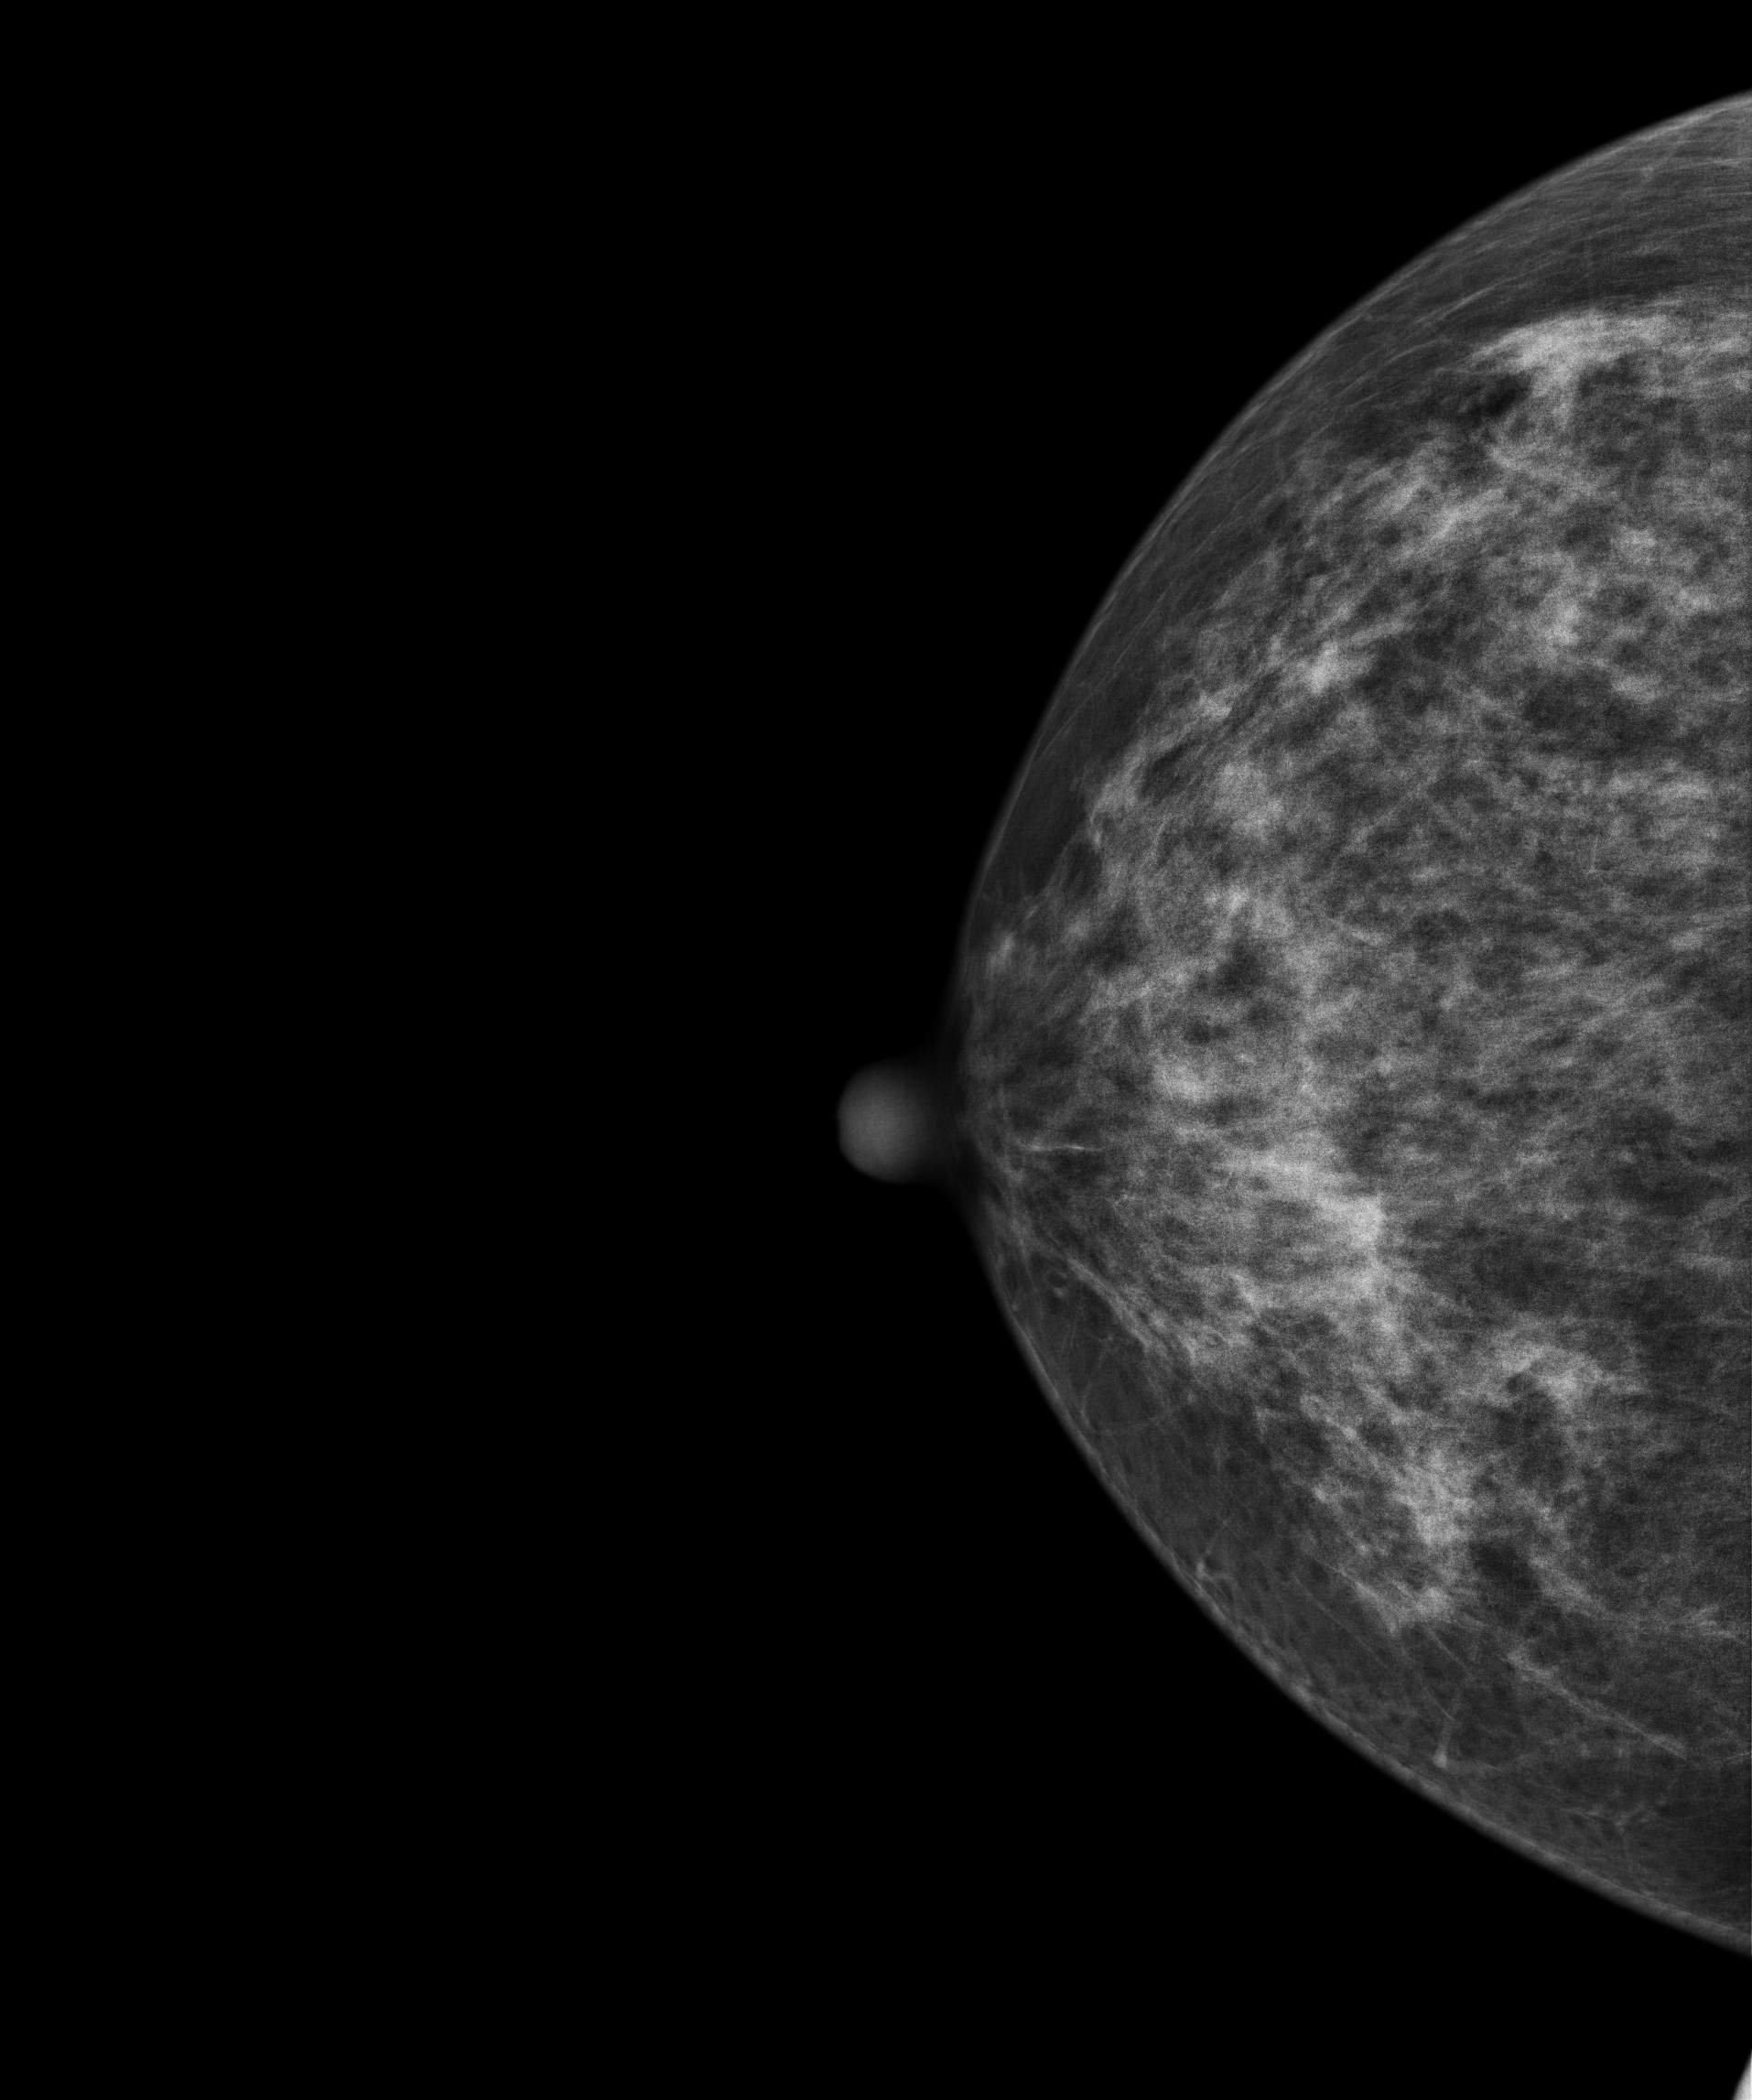
Digital mammography. Right breast, CC projection. 52-year-old patient.
Contralateral breast — no documented abnormality on this side.